Digital mammography. Right breast, cranio-caudal projection. 45 y/o patient.
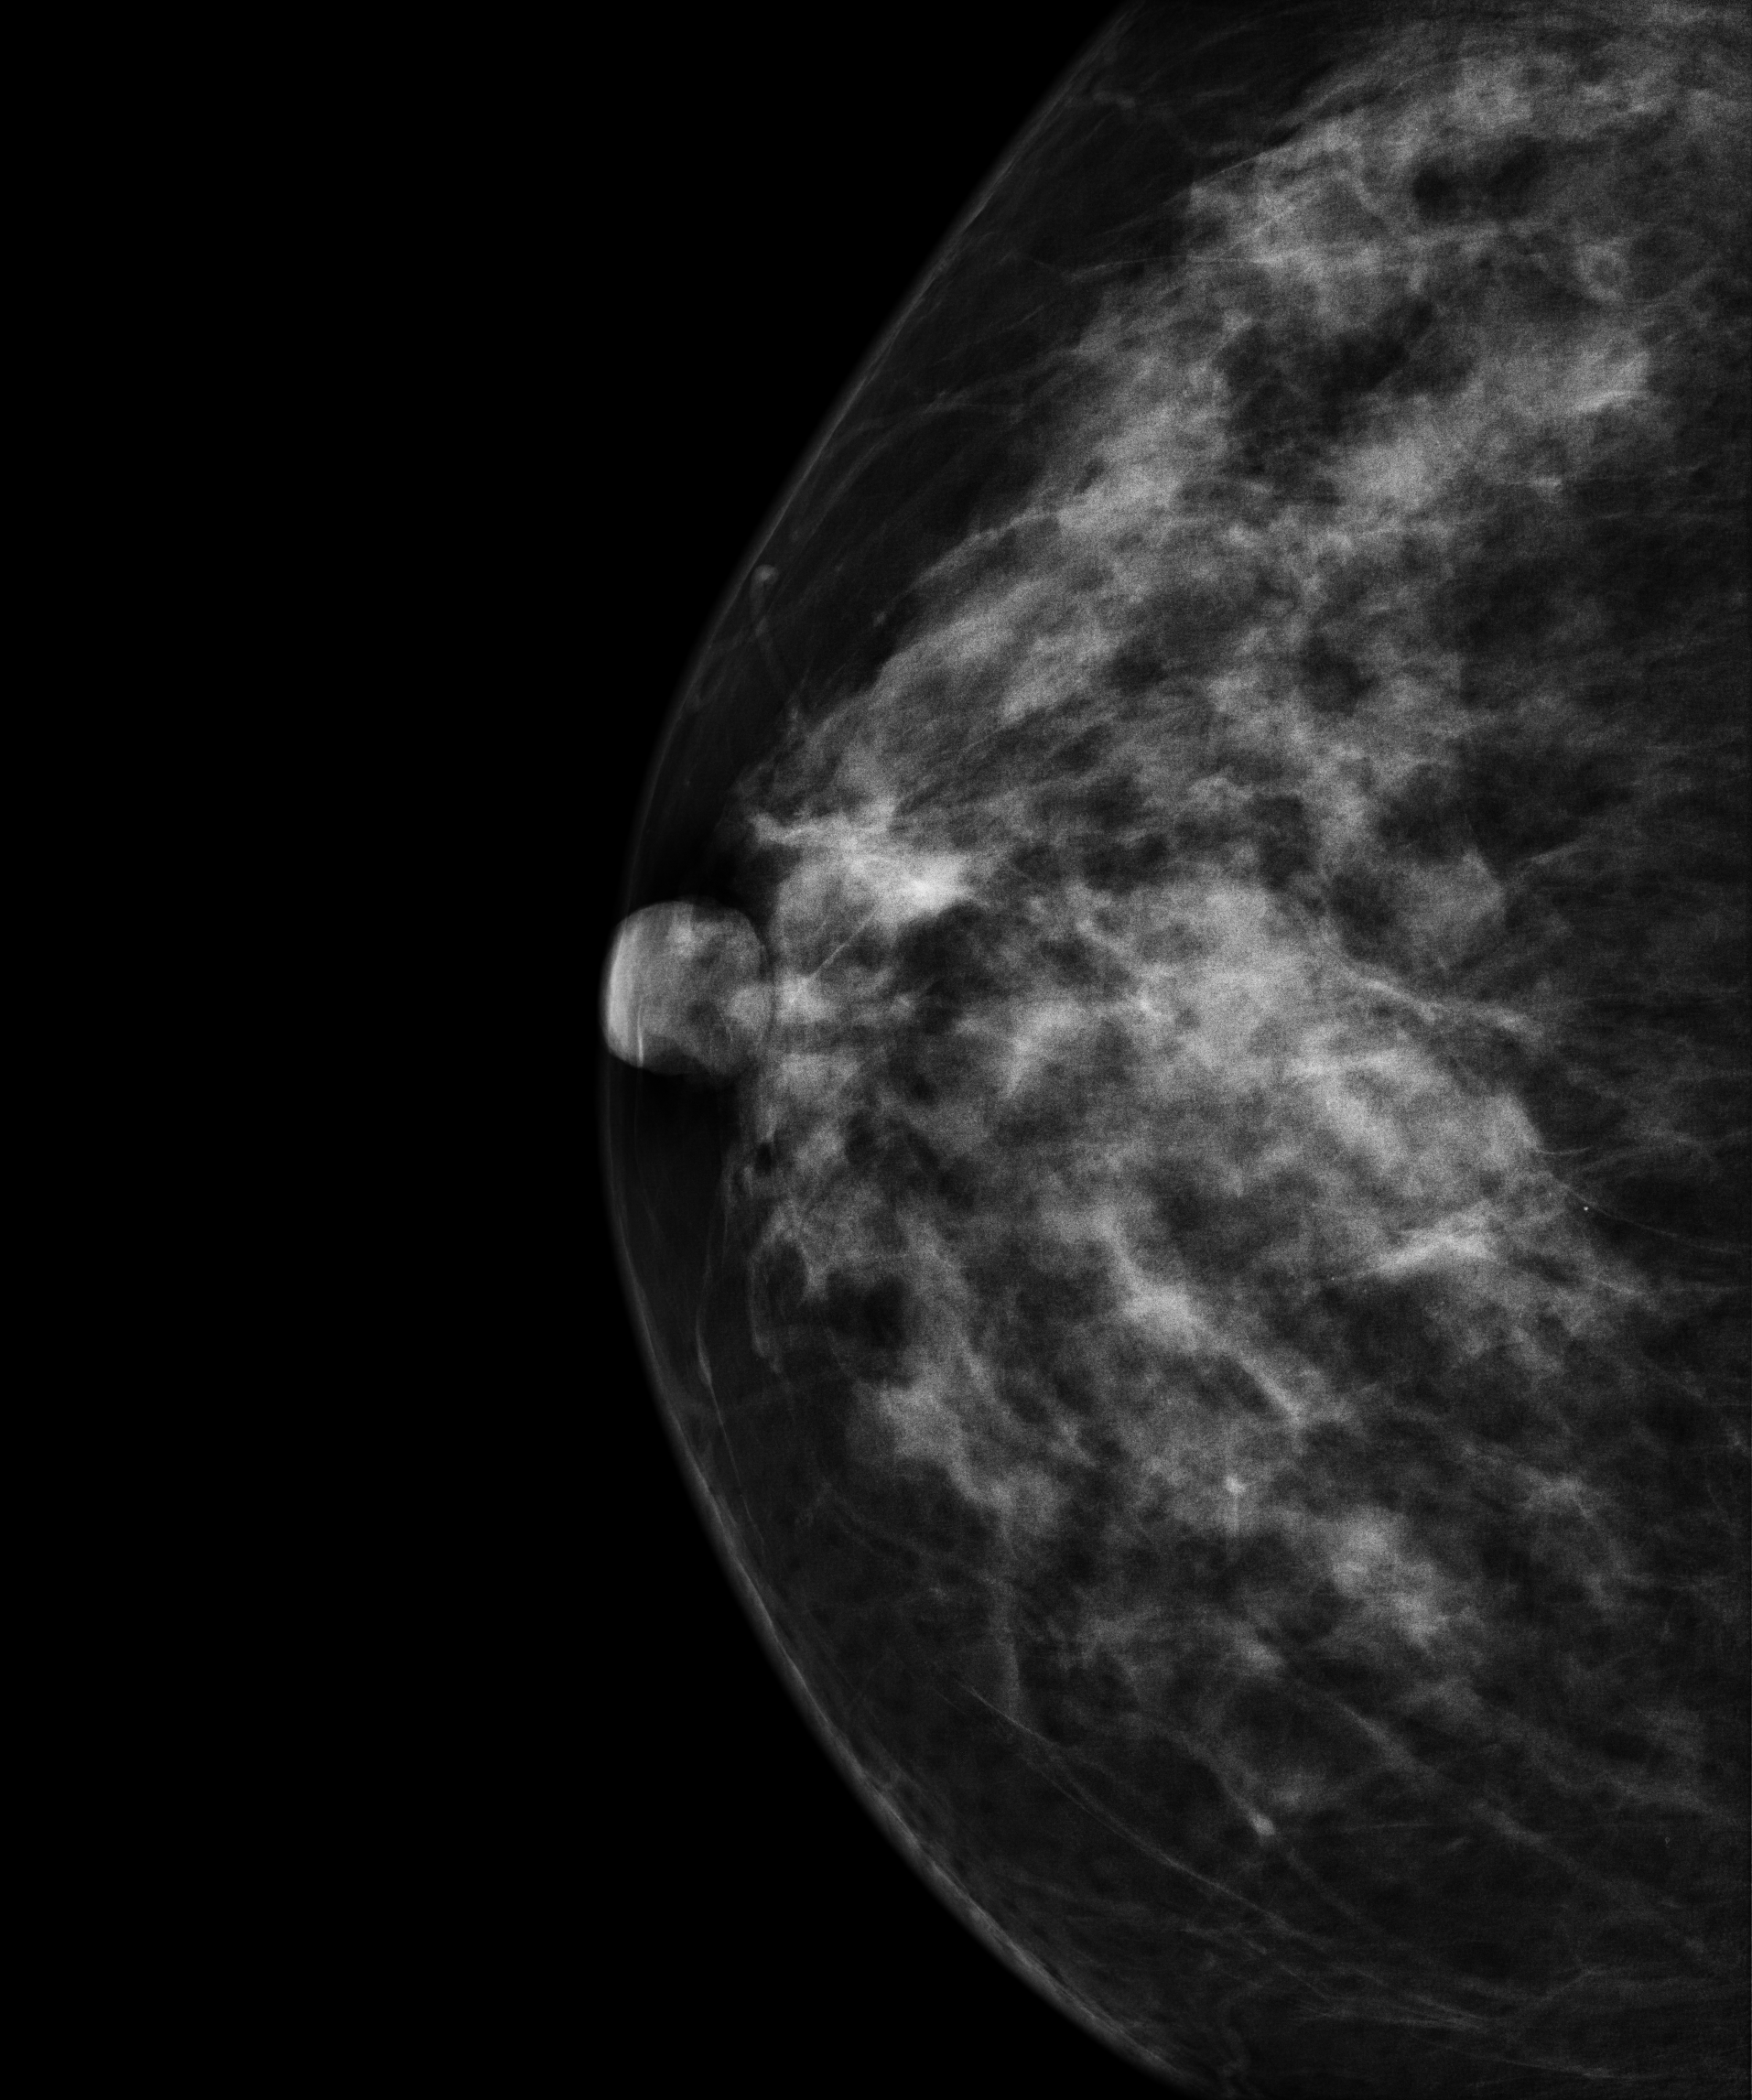
Contralateral breast — no documented abnormality on this side.